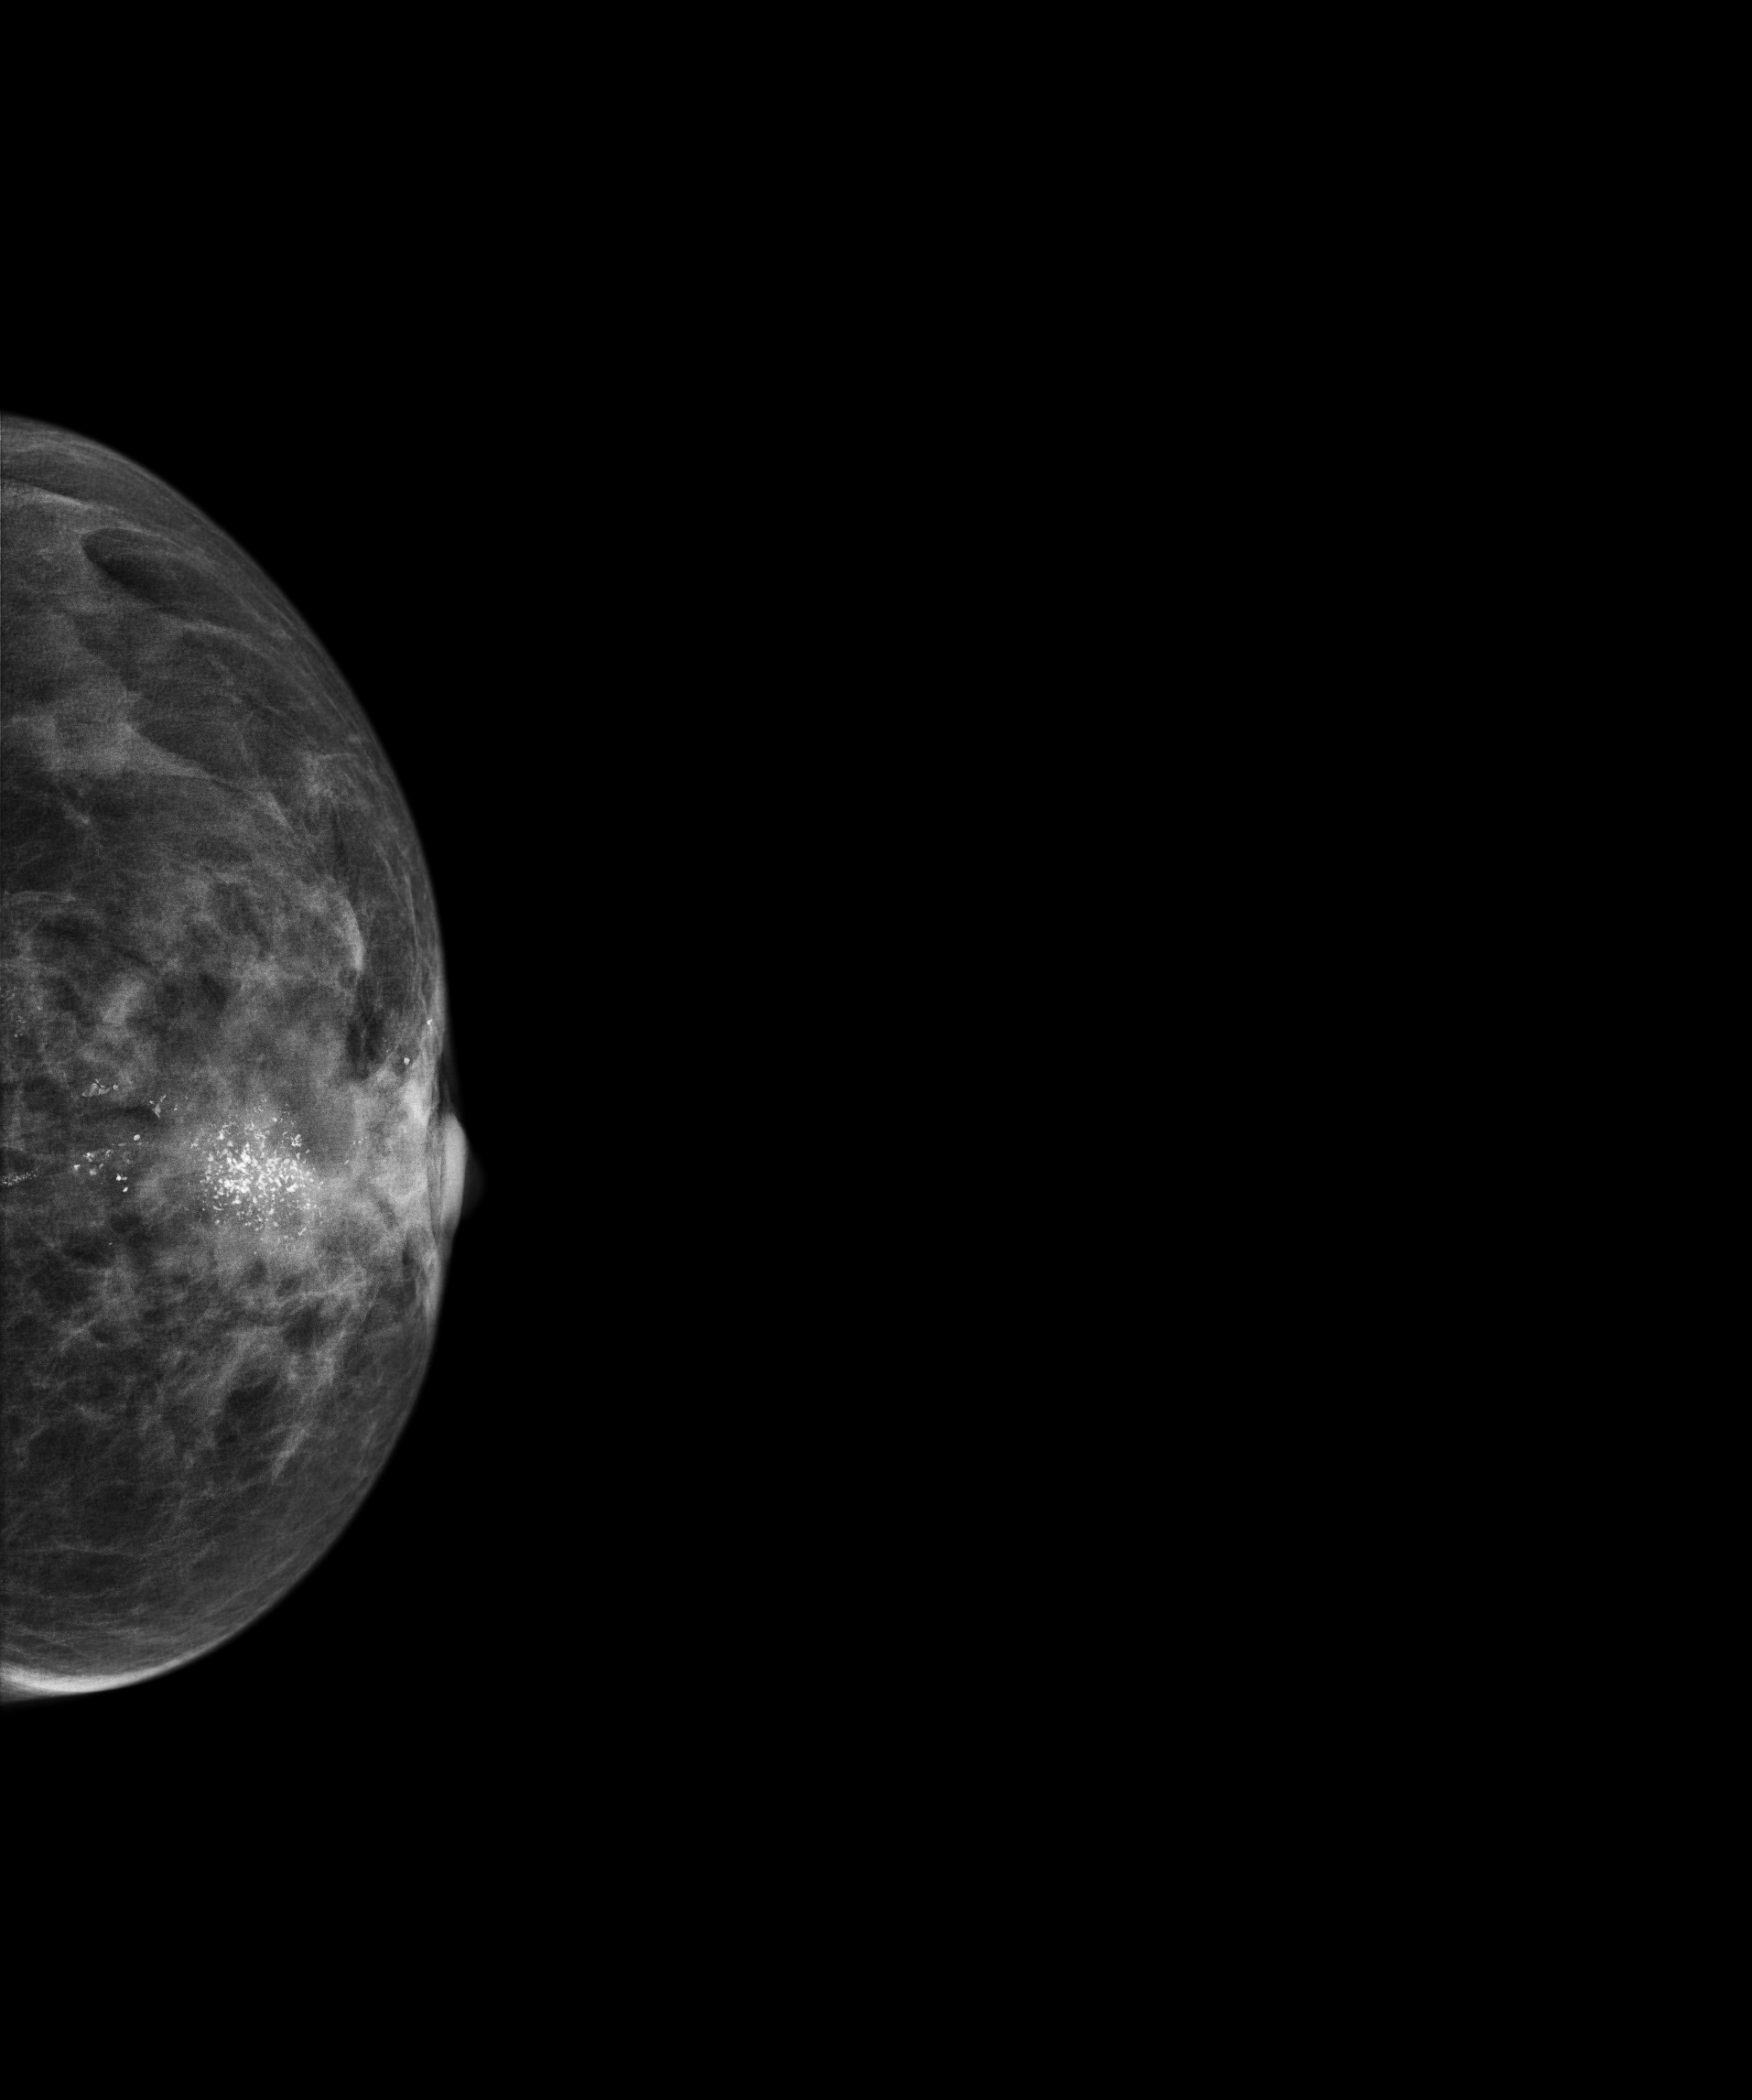
Digital mammography. Left breast, CC projection. 64-year-old patient.
This breast has calcifications, biopsy-proven malignant. Molecular subtype: luminal B.